Left-breast mammogram, CC. 47-year-old patient.
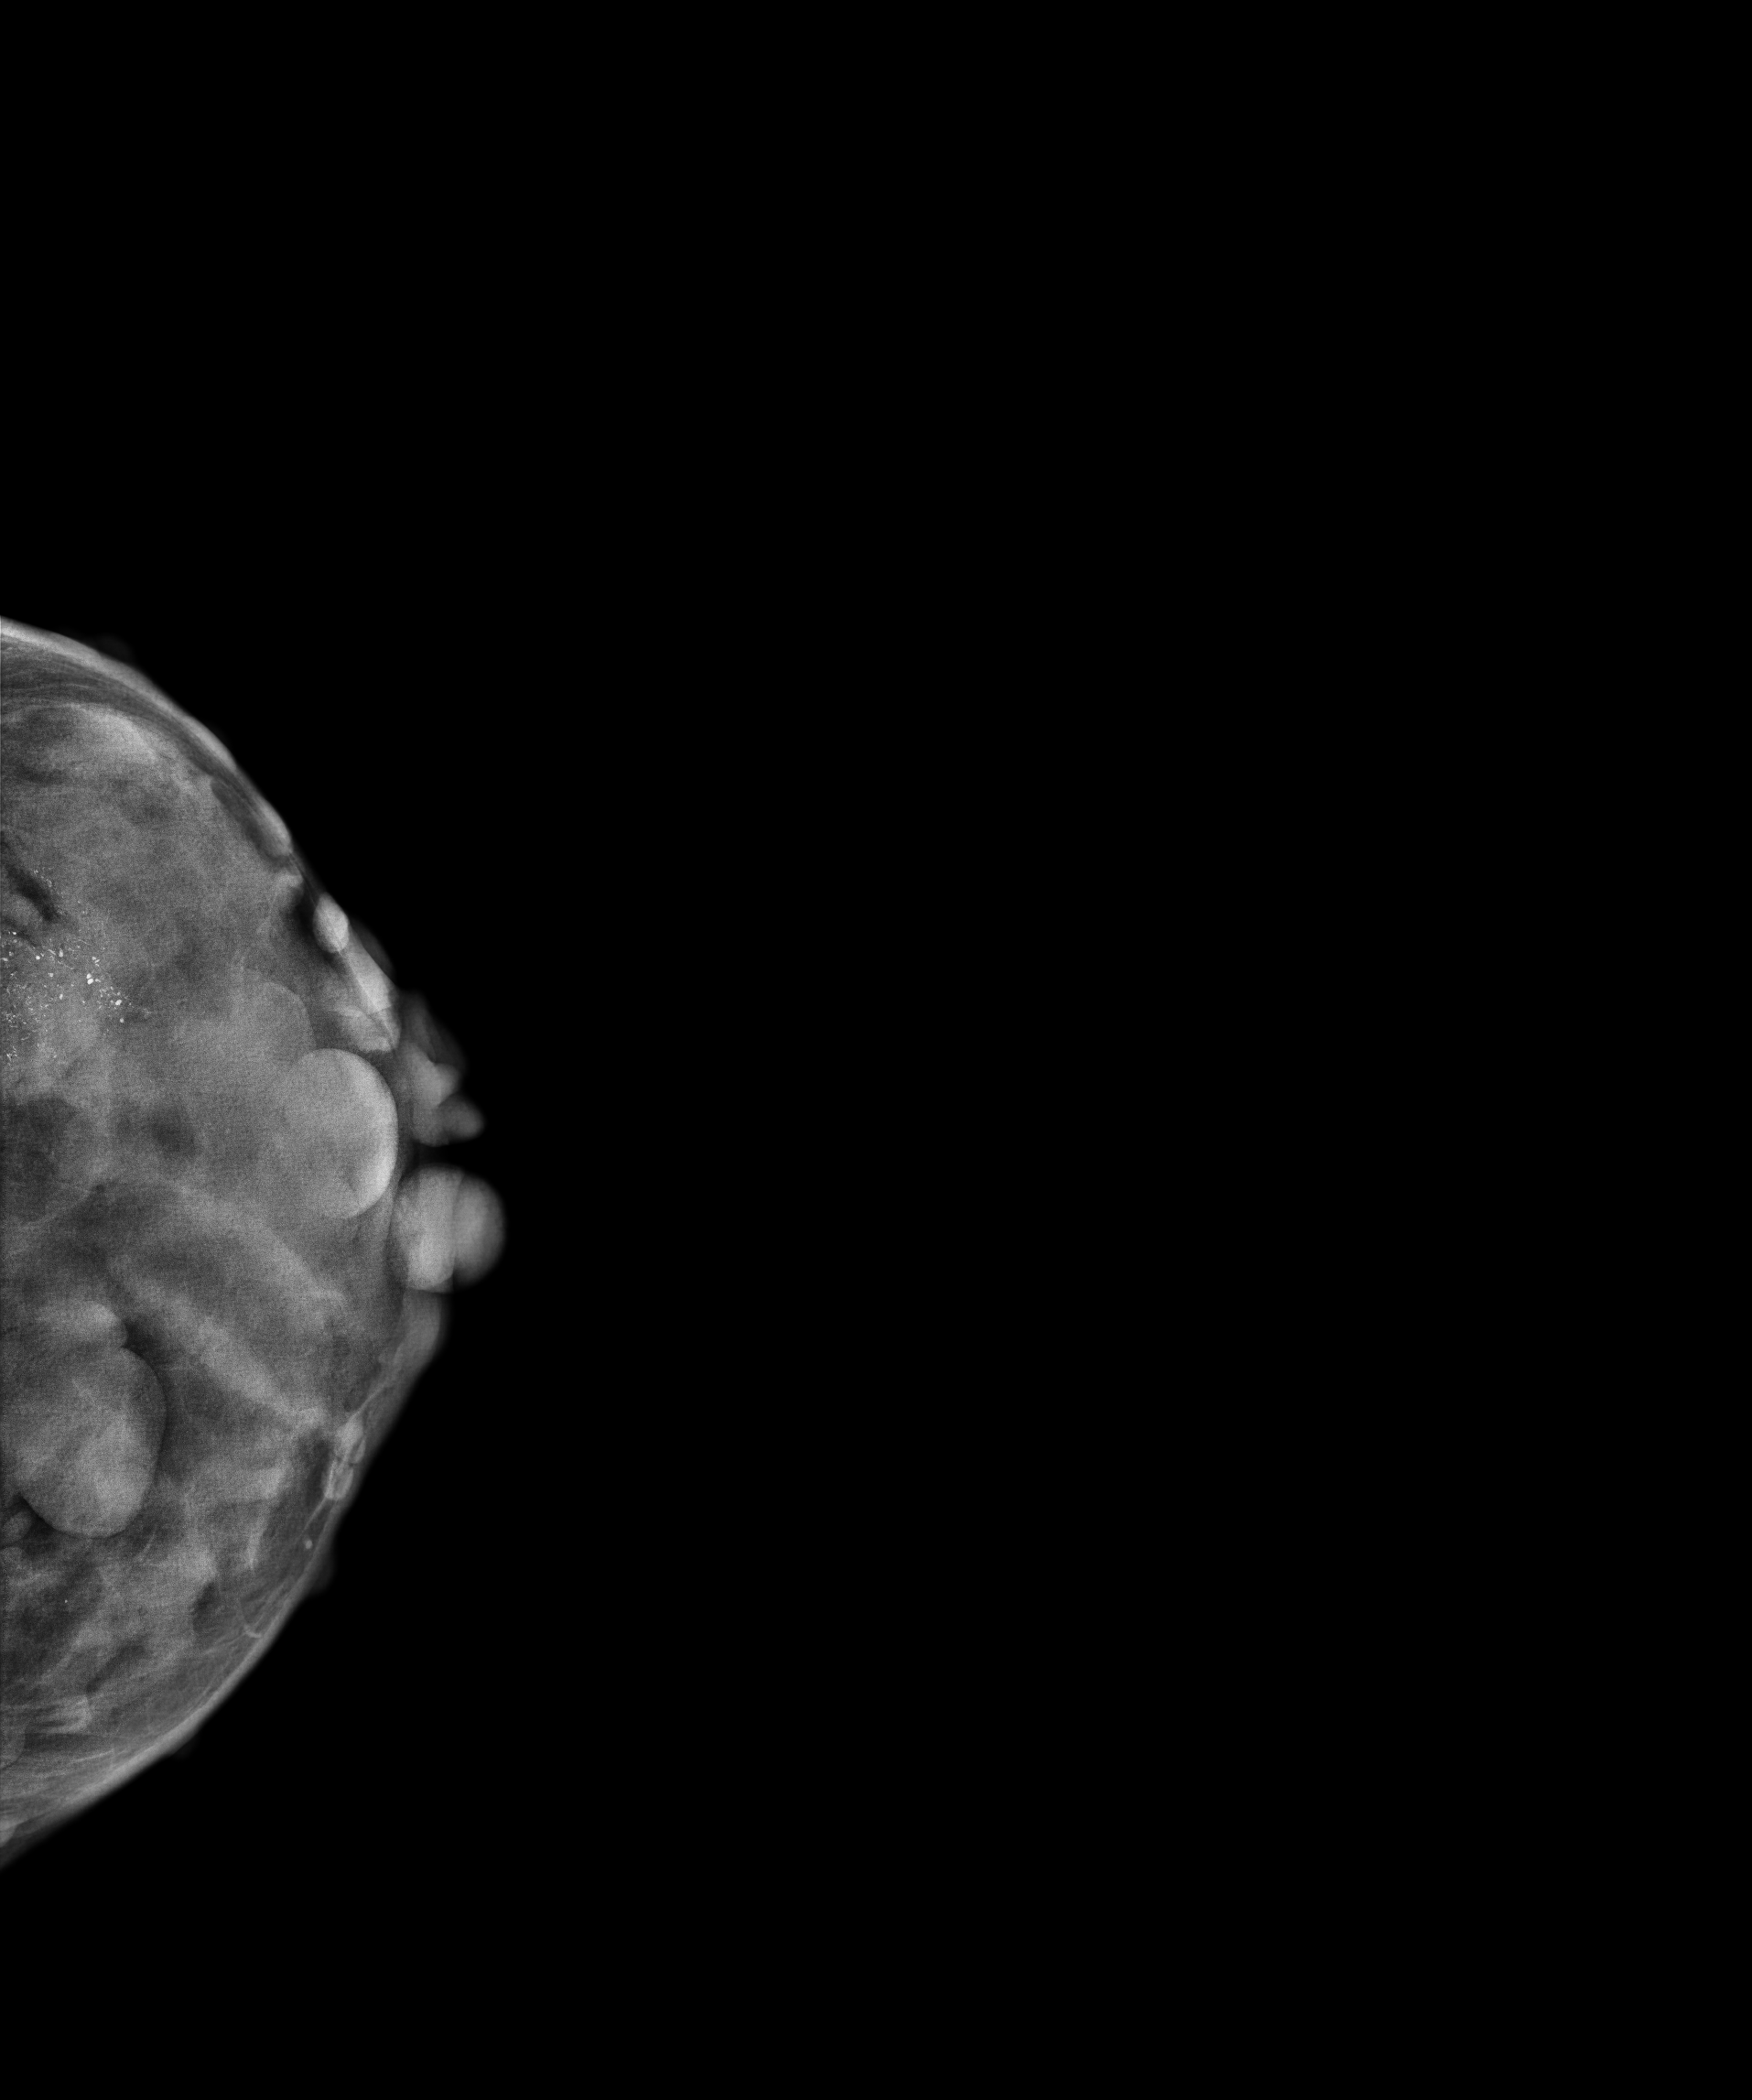
This breast has calcifications, biopsy-proven malignant. Molecular subtype: luminal A.